Mammogram, left breast, medio-lateral oblique view. Patient age 41.
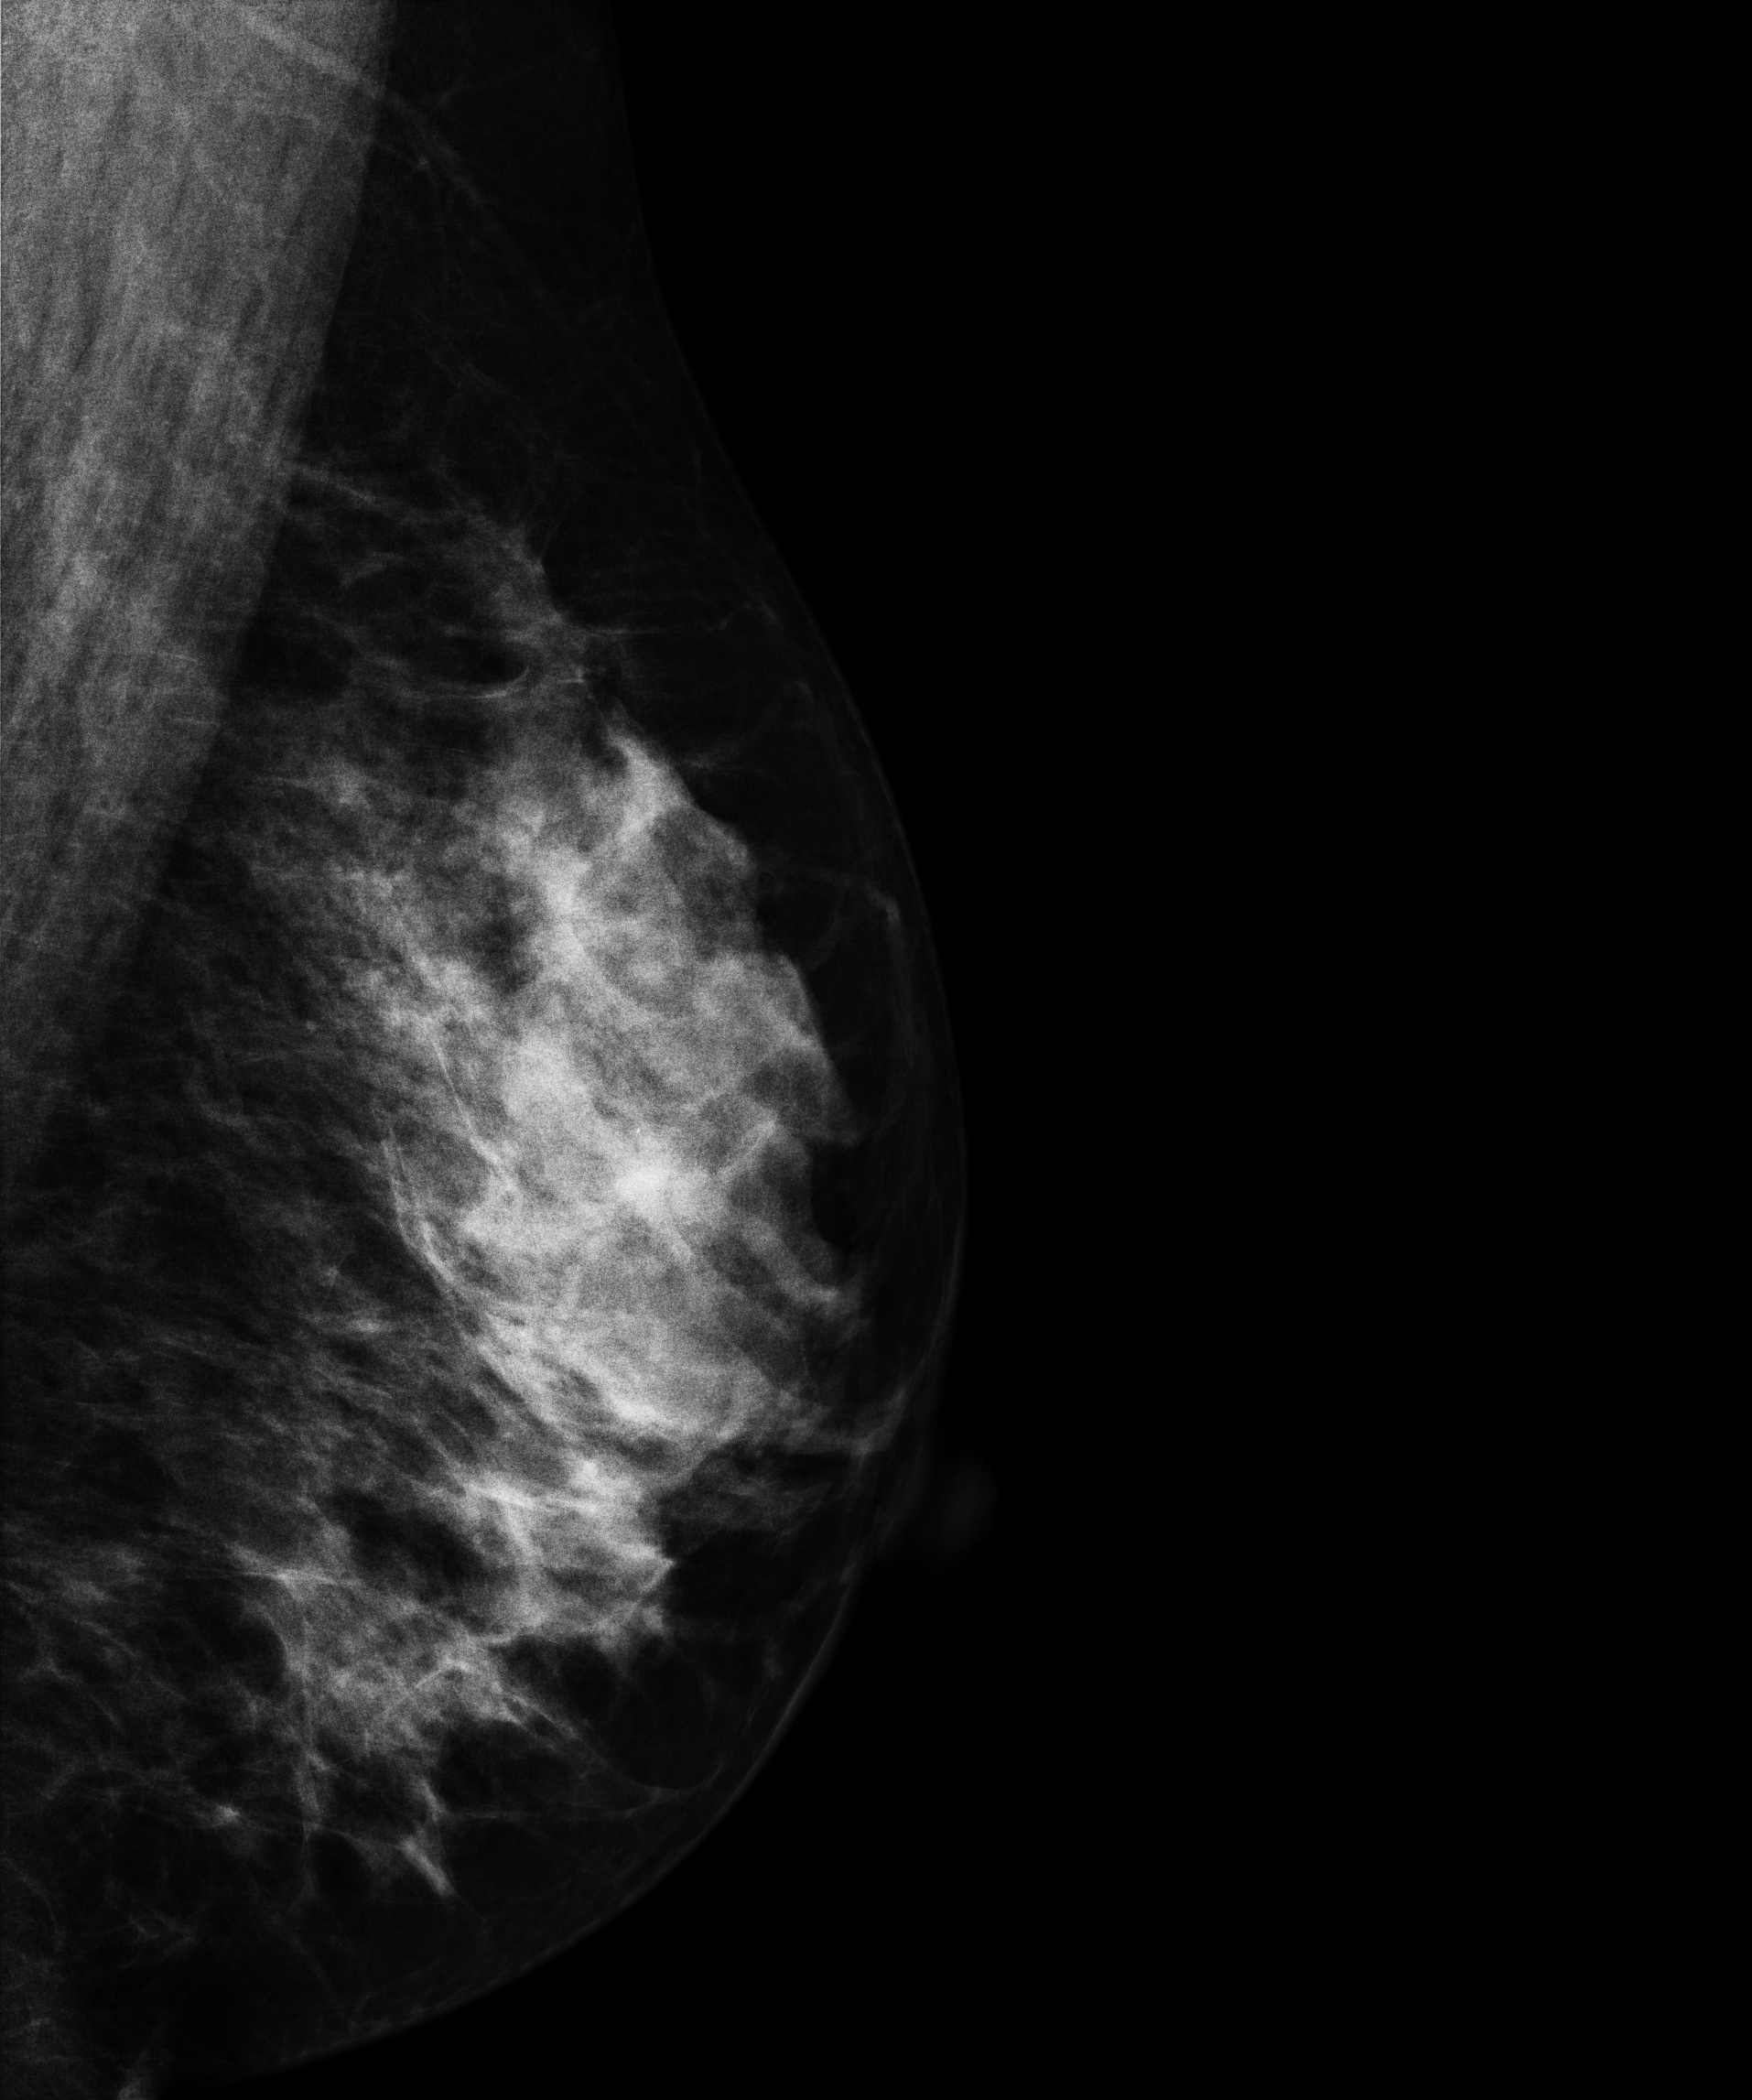
Contralateral breast — no documented abnormality on this side.